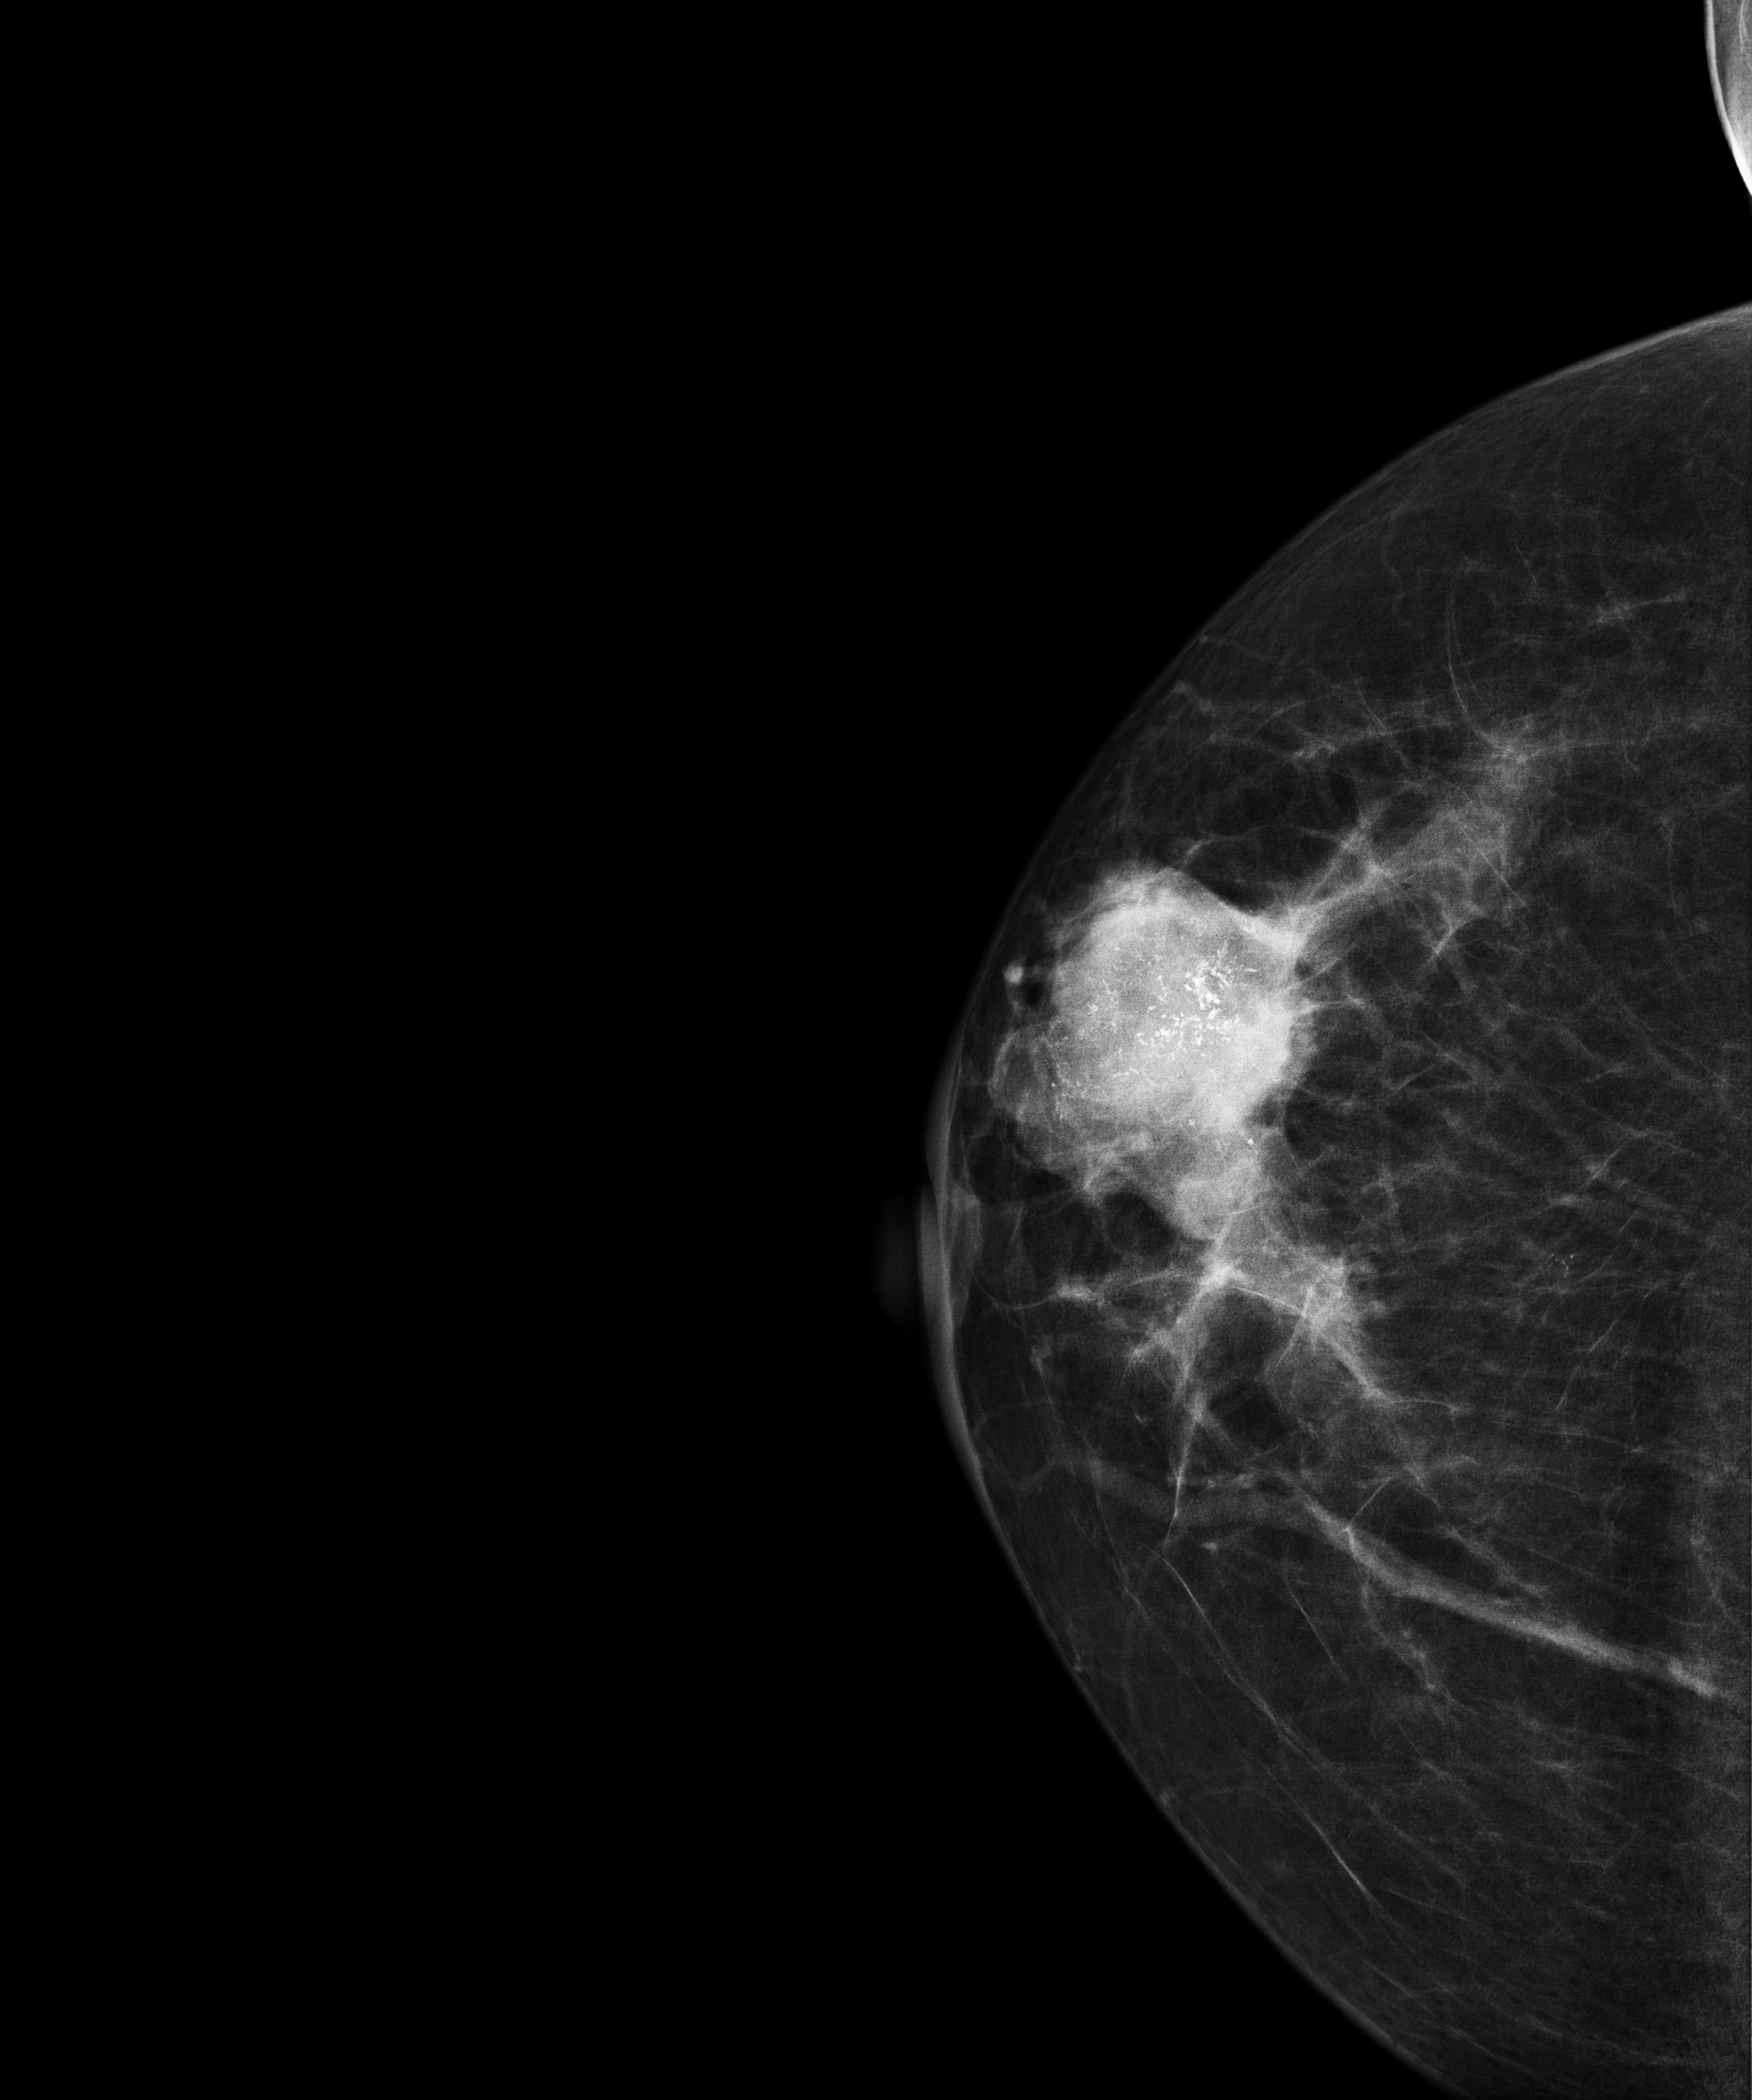
Digital mammography. Right breast, cranio-caudal projection. 69-year-old patient.
This breast has a mass and calcifications, pathology-confirmed malignant. Molecular subtype: HER2-enriched.